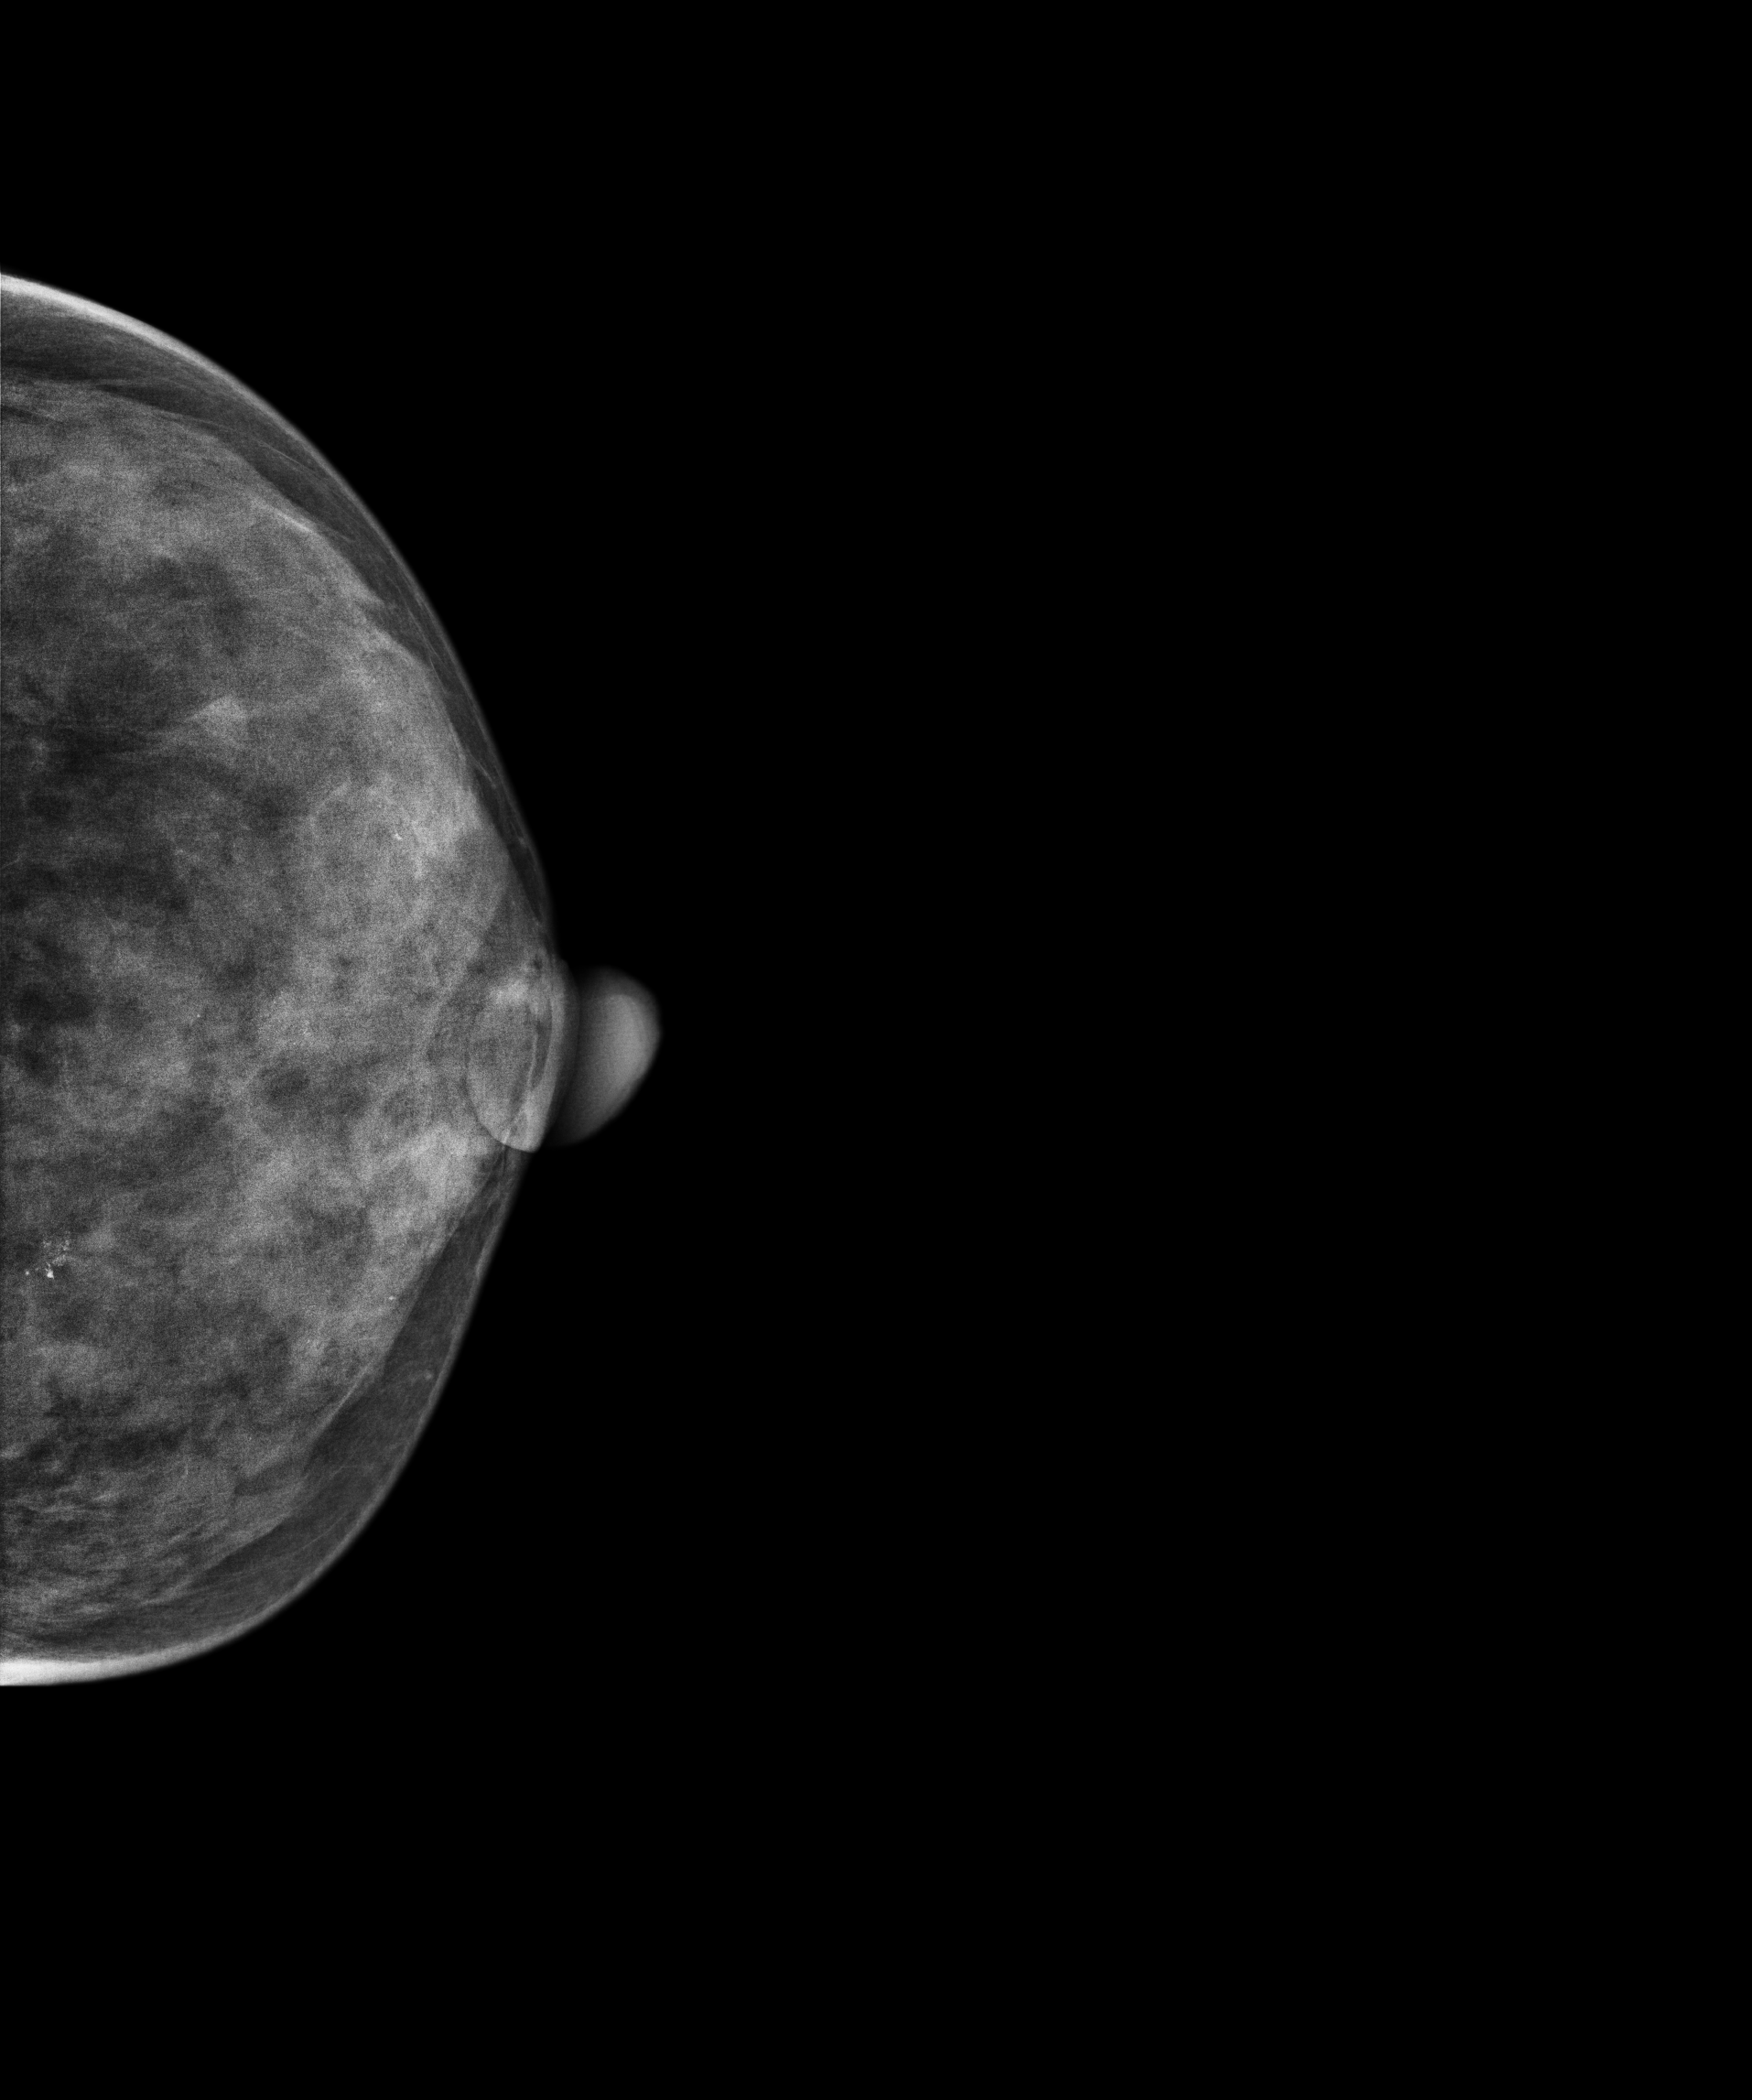
Mammogram — left cranio-caudal. 47-year-old patient.
This breast has a mass and calcifications, pathology-confirmed malignant. Molecular subtype: luminal A.